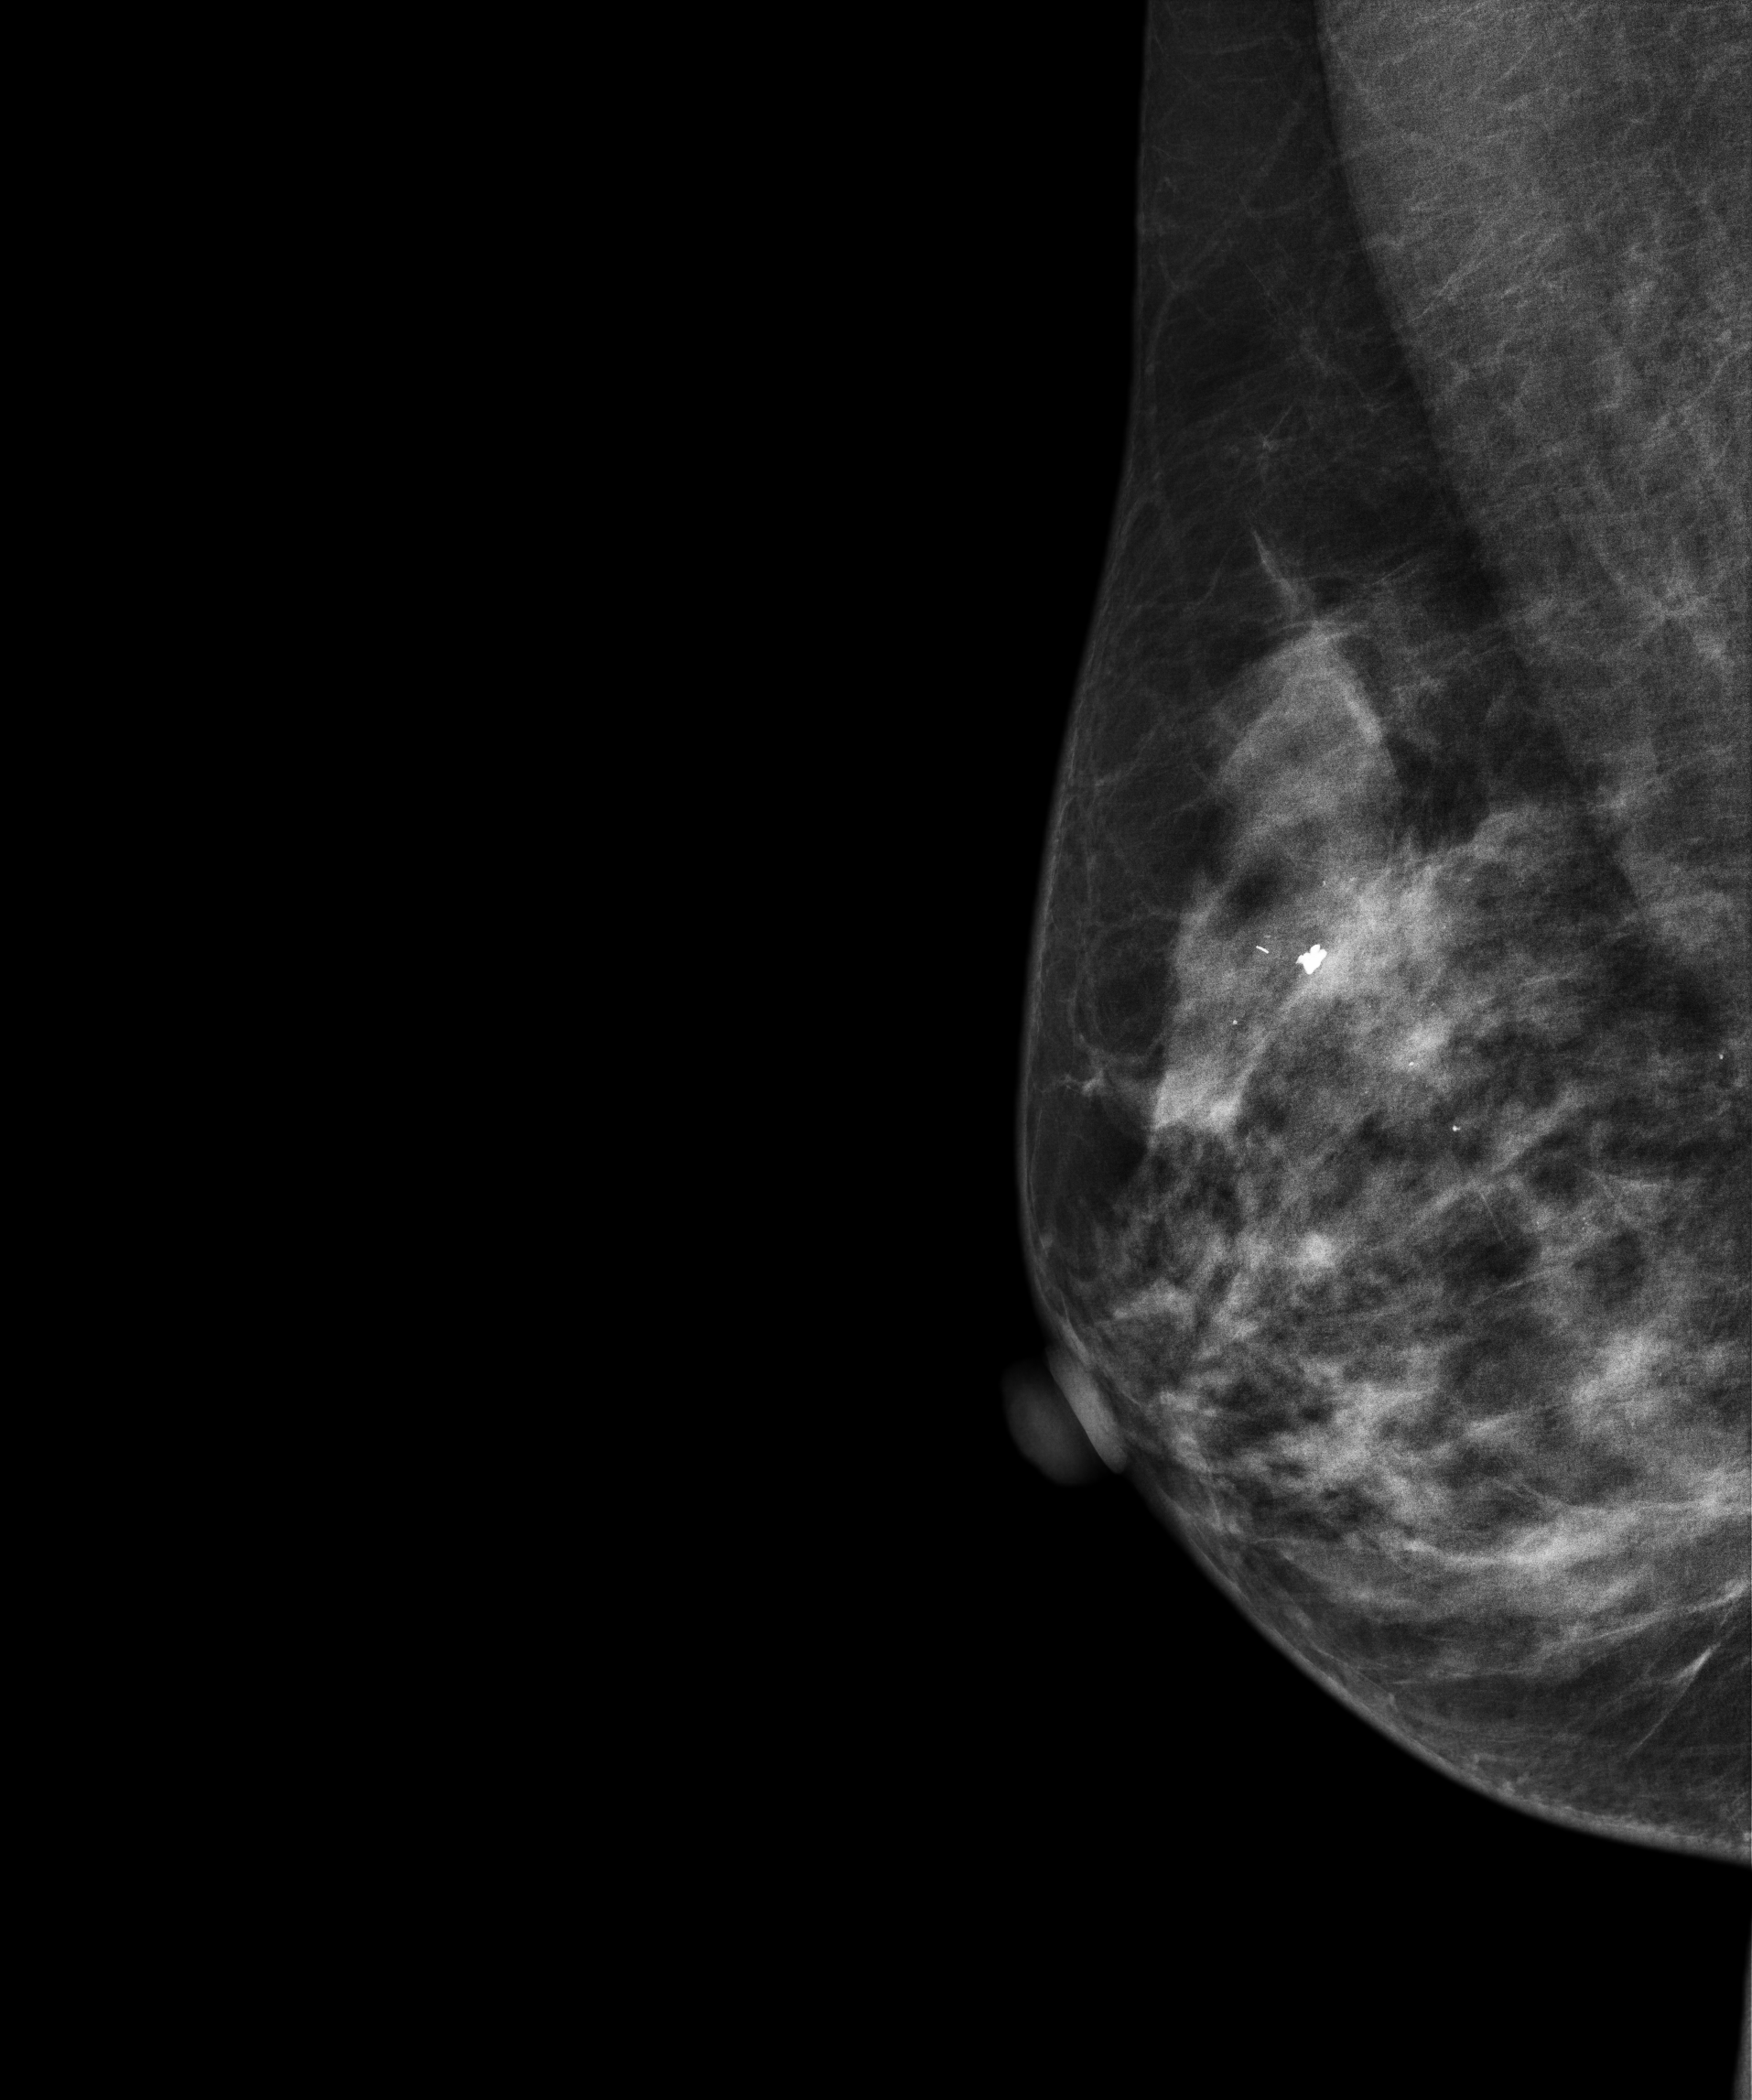
Medio-lateral oblique mammogram of the right breast. Patient age 40.
Contralateral breast — no documented abnormality on this side.